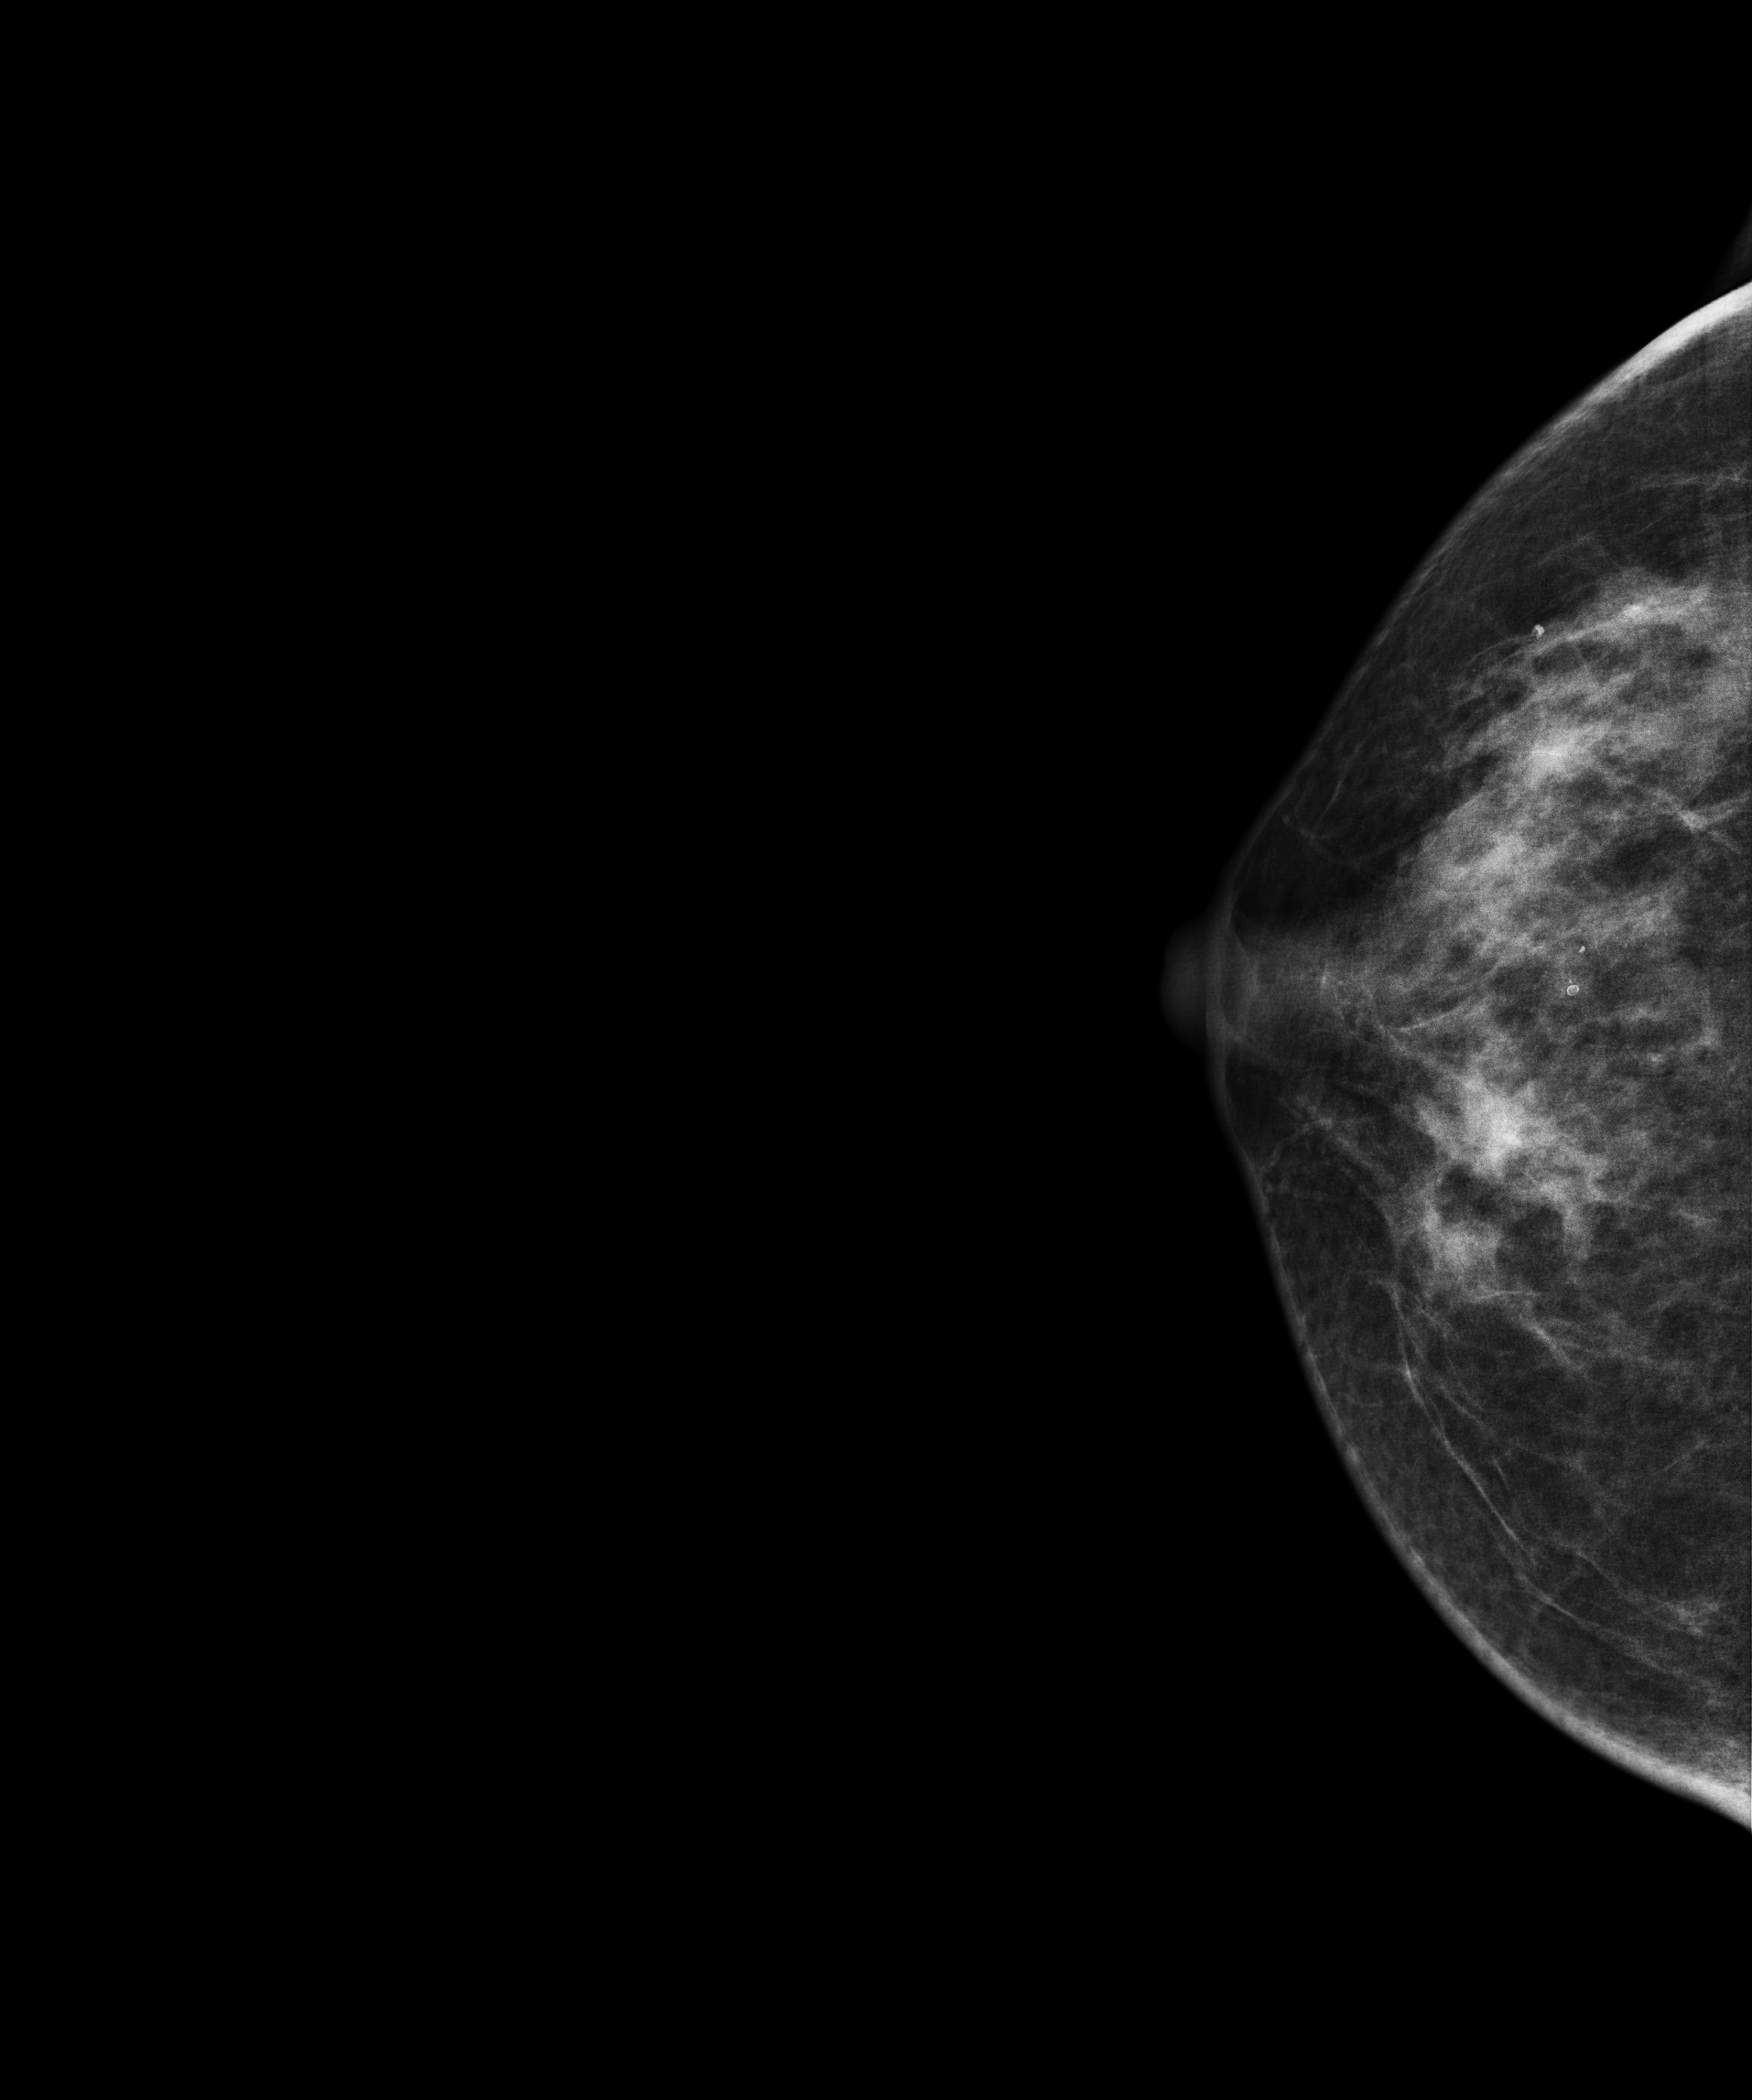
Mammogram, right breast, CC view. 53-year-old patient.
This breast has a mass, pathology-confirmed malignant. Molecular subtype: luminal A.